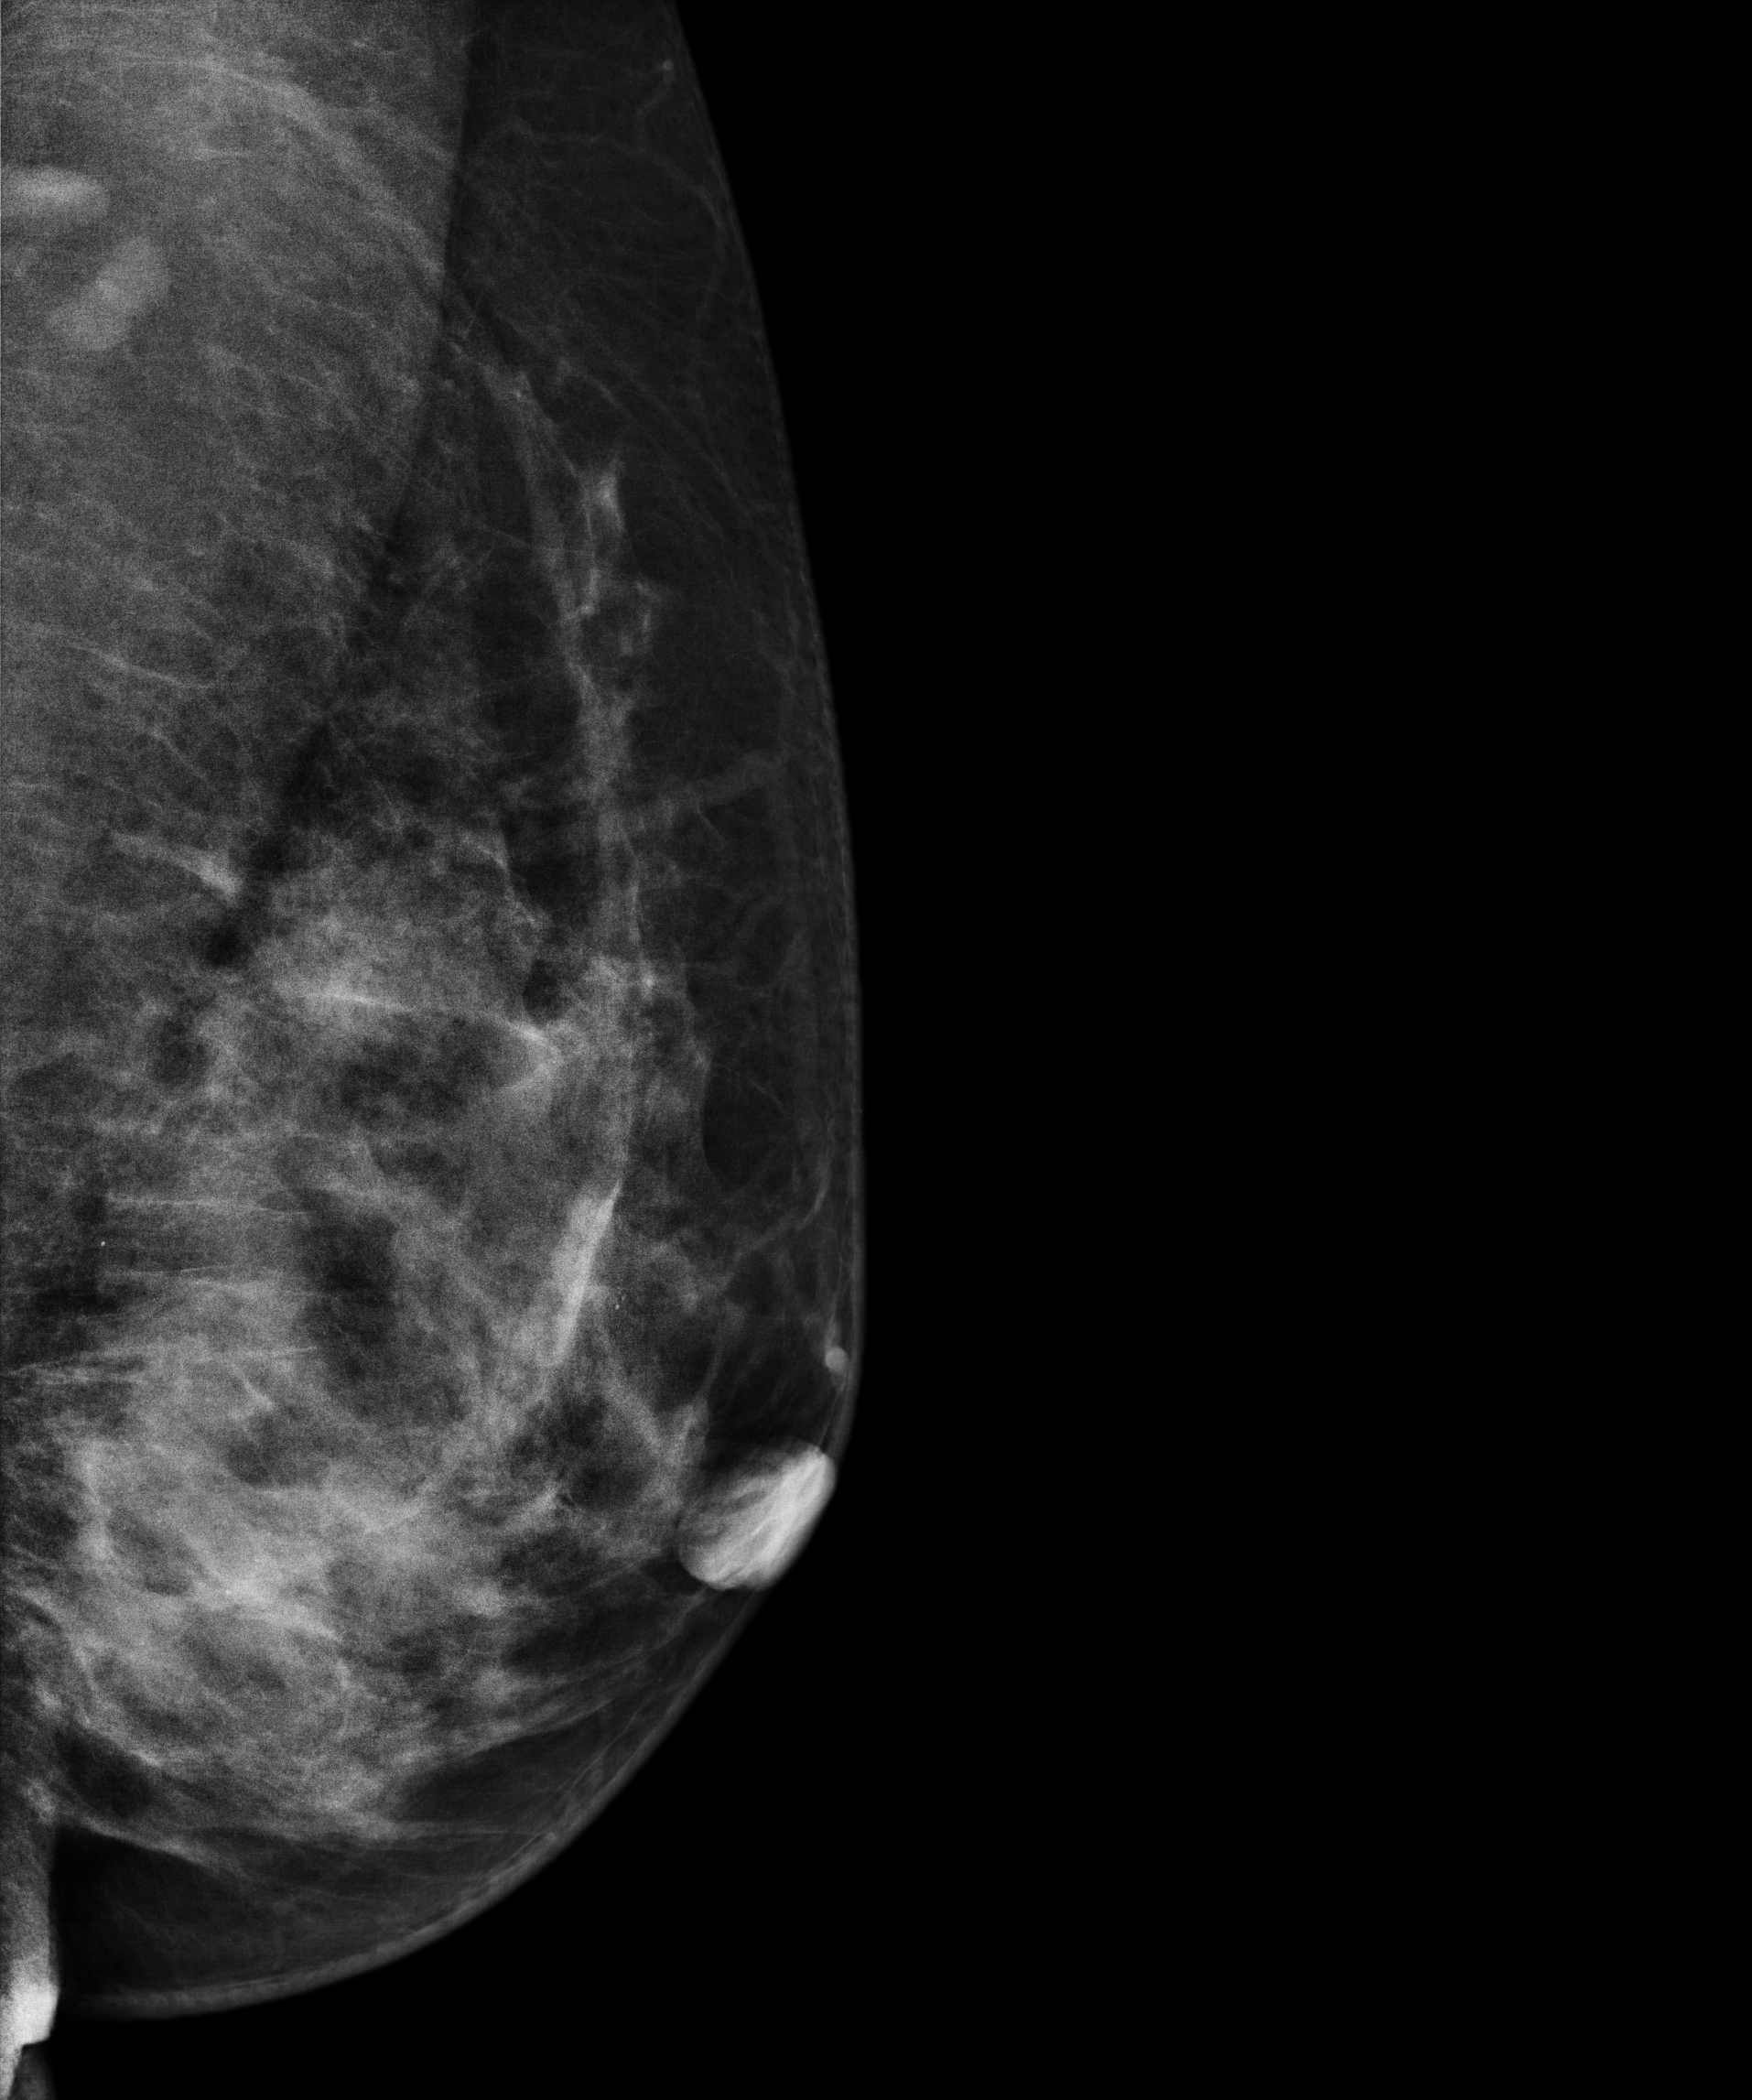
Digital mammography. Left breast, MLO projection. 46-year-old patient.
This breast has a mass, biopsy-confirmed malignant.